Mammogram, left breast, CC view. Patient age 37.
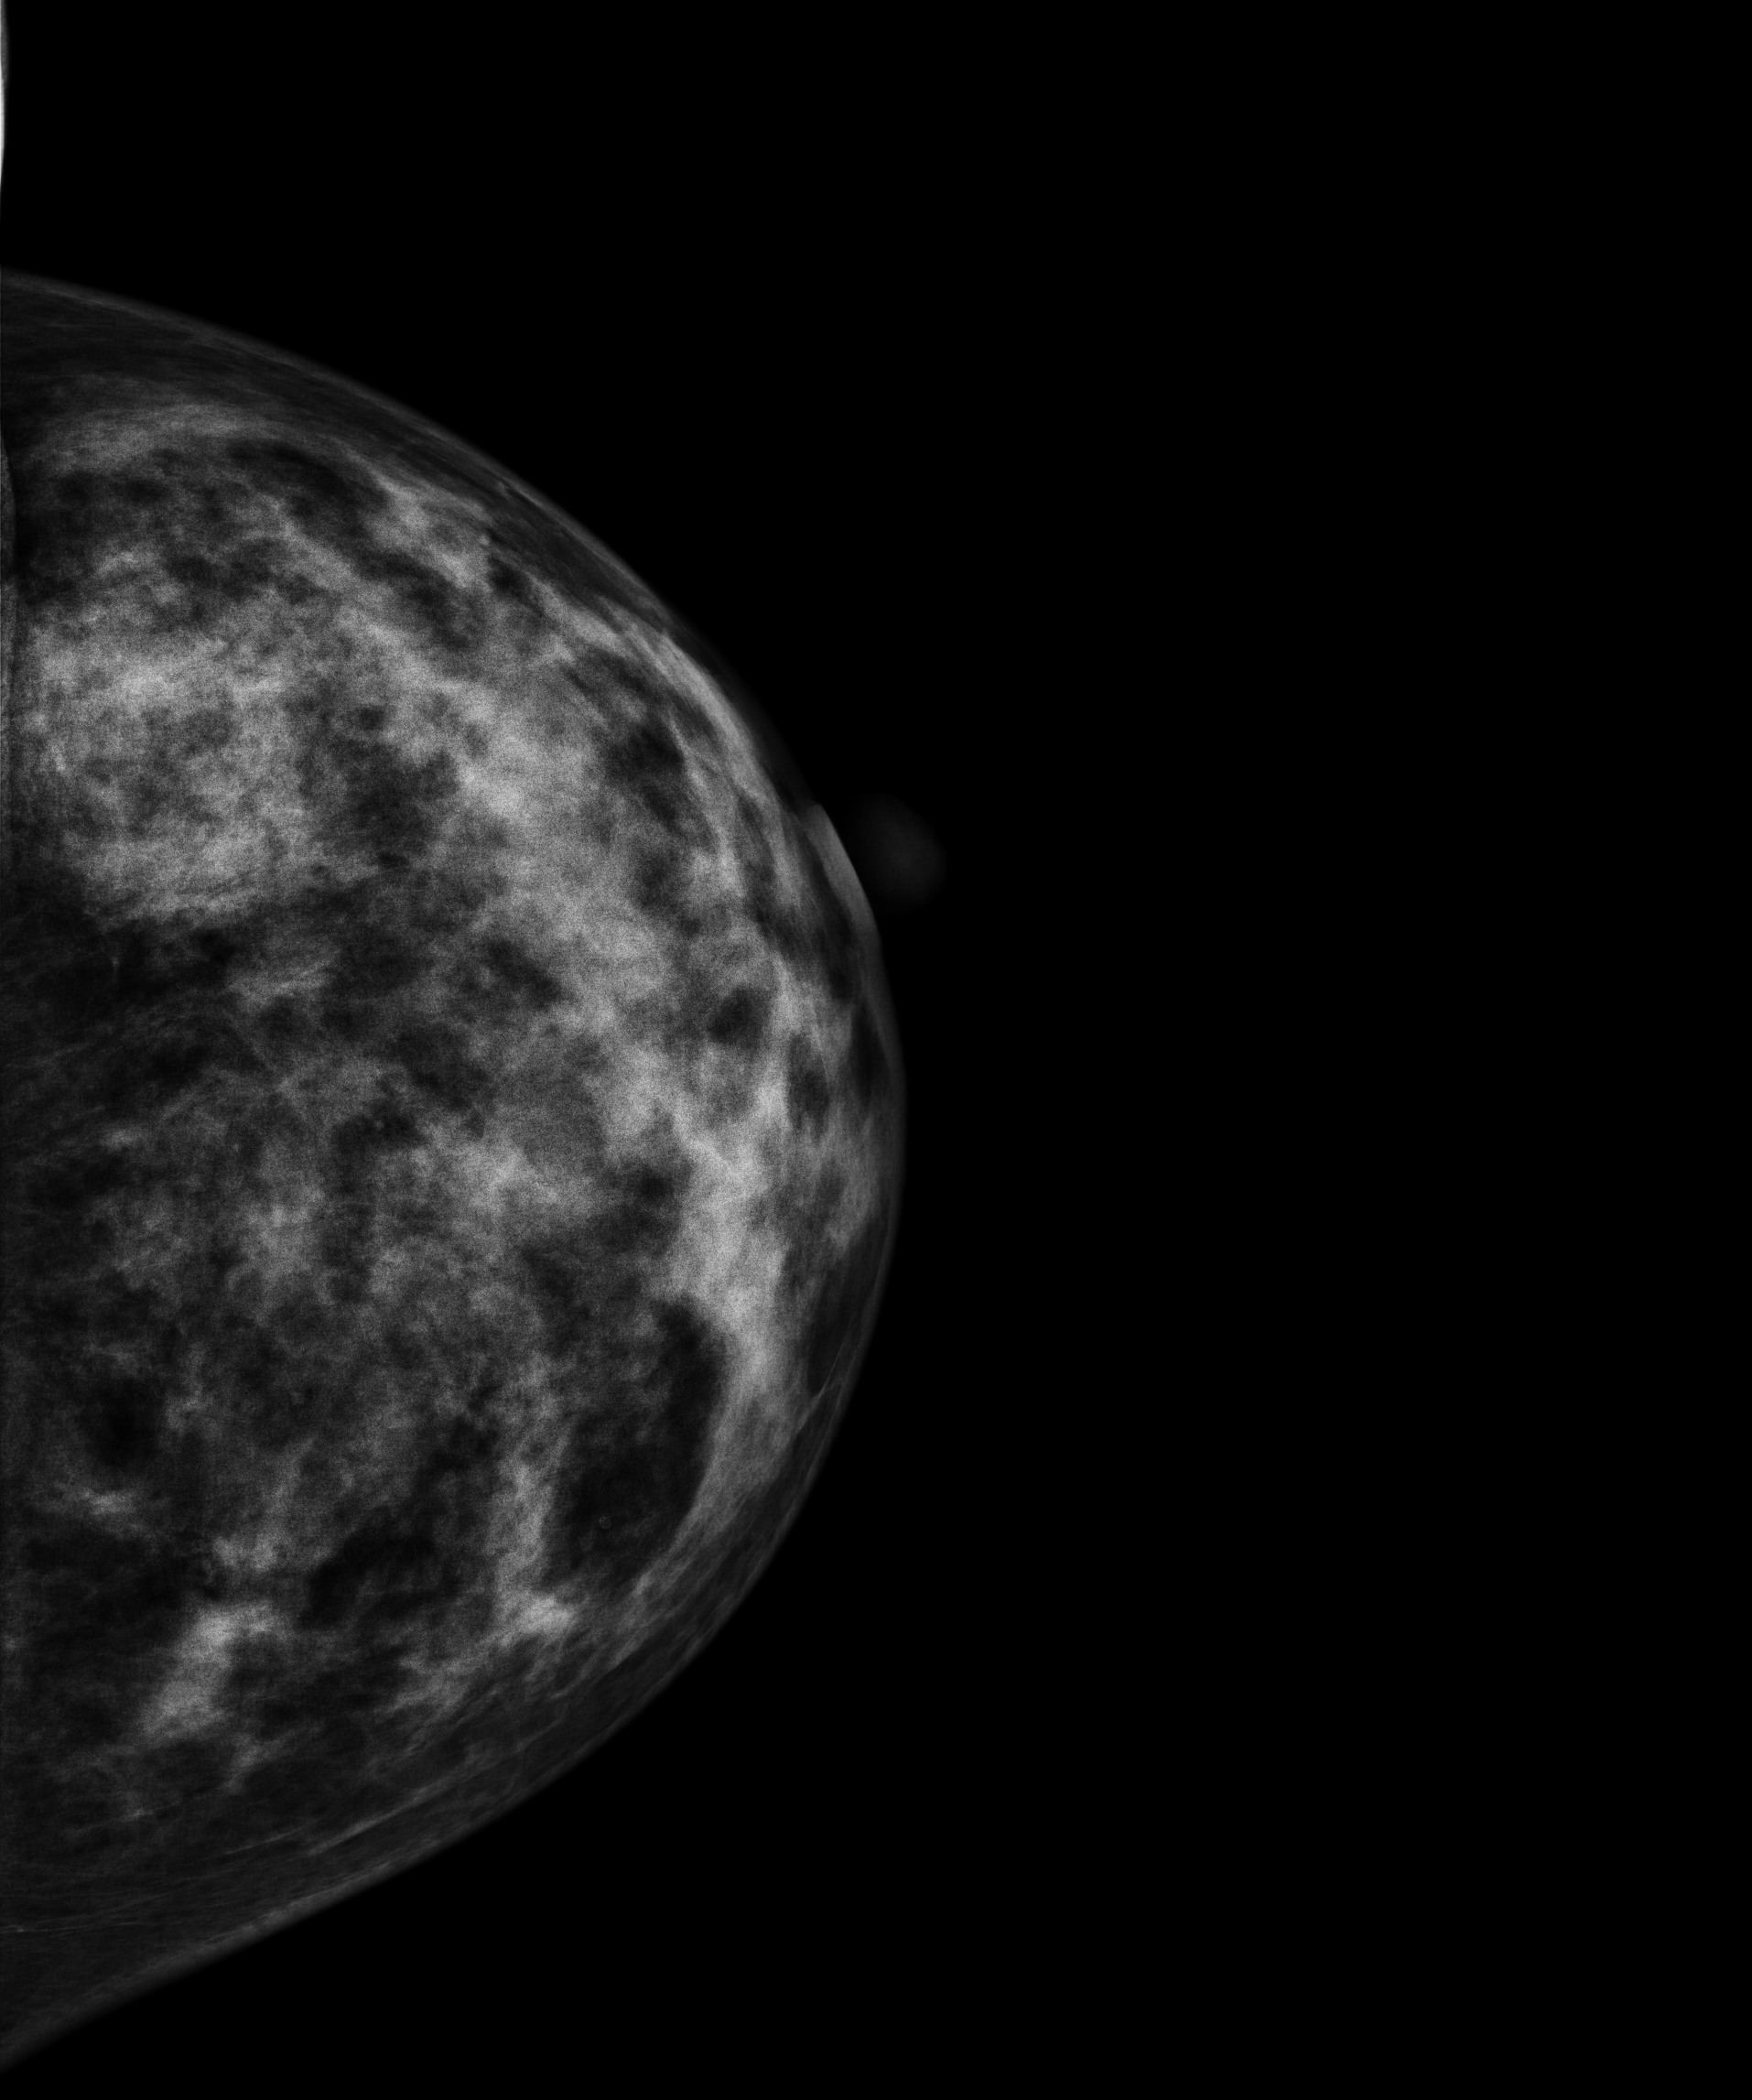
Contralateral breast — no documented abnormality on this side.